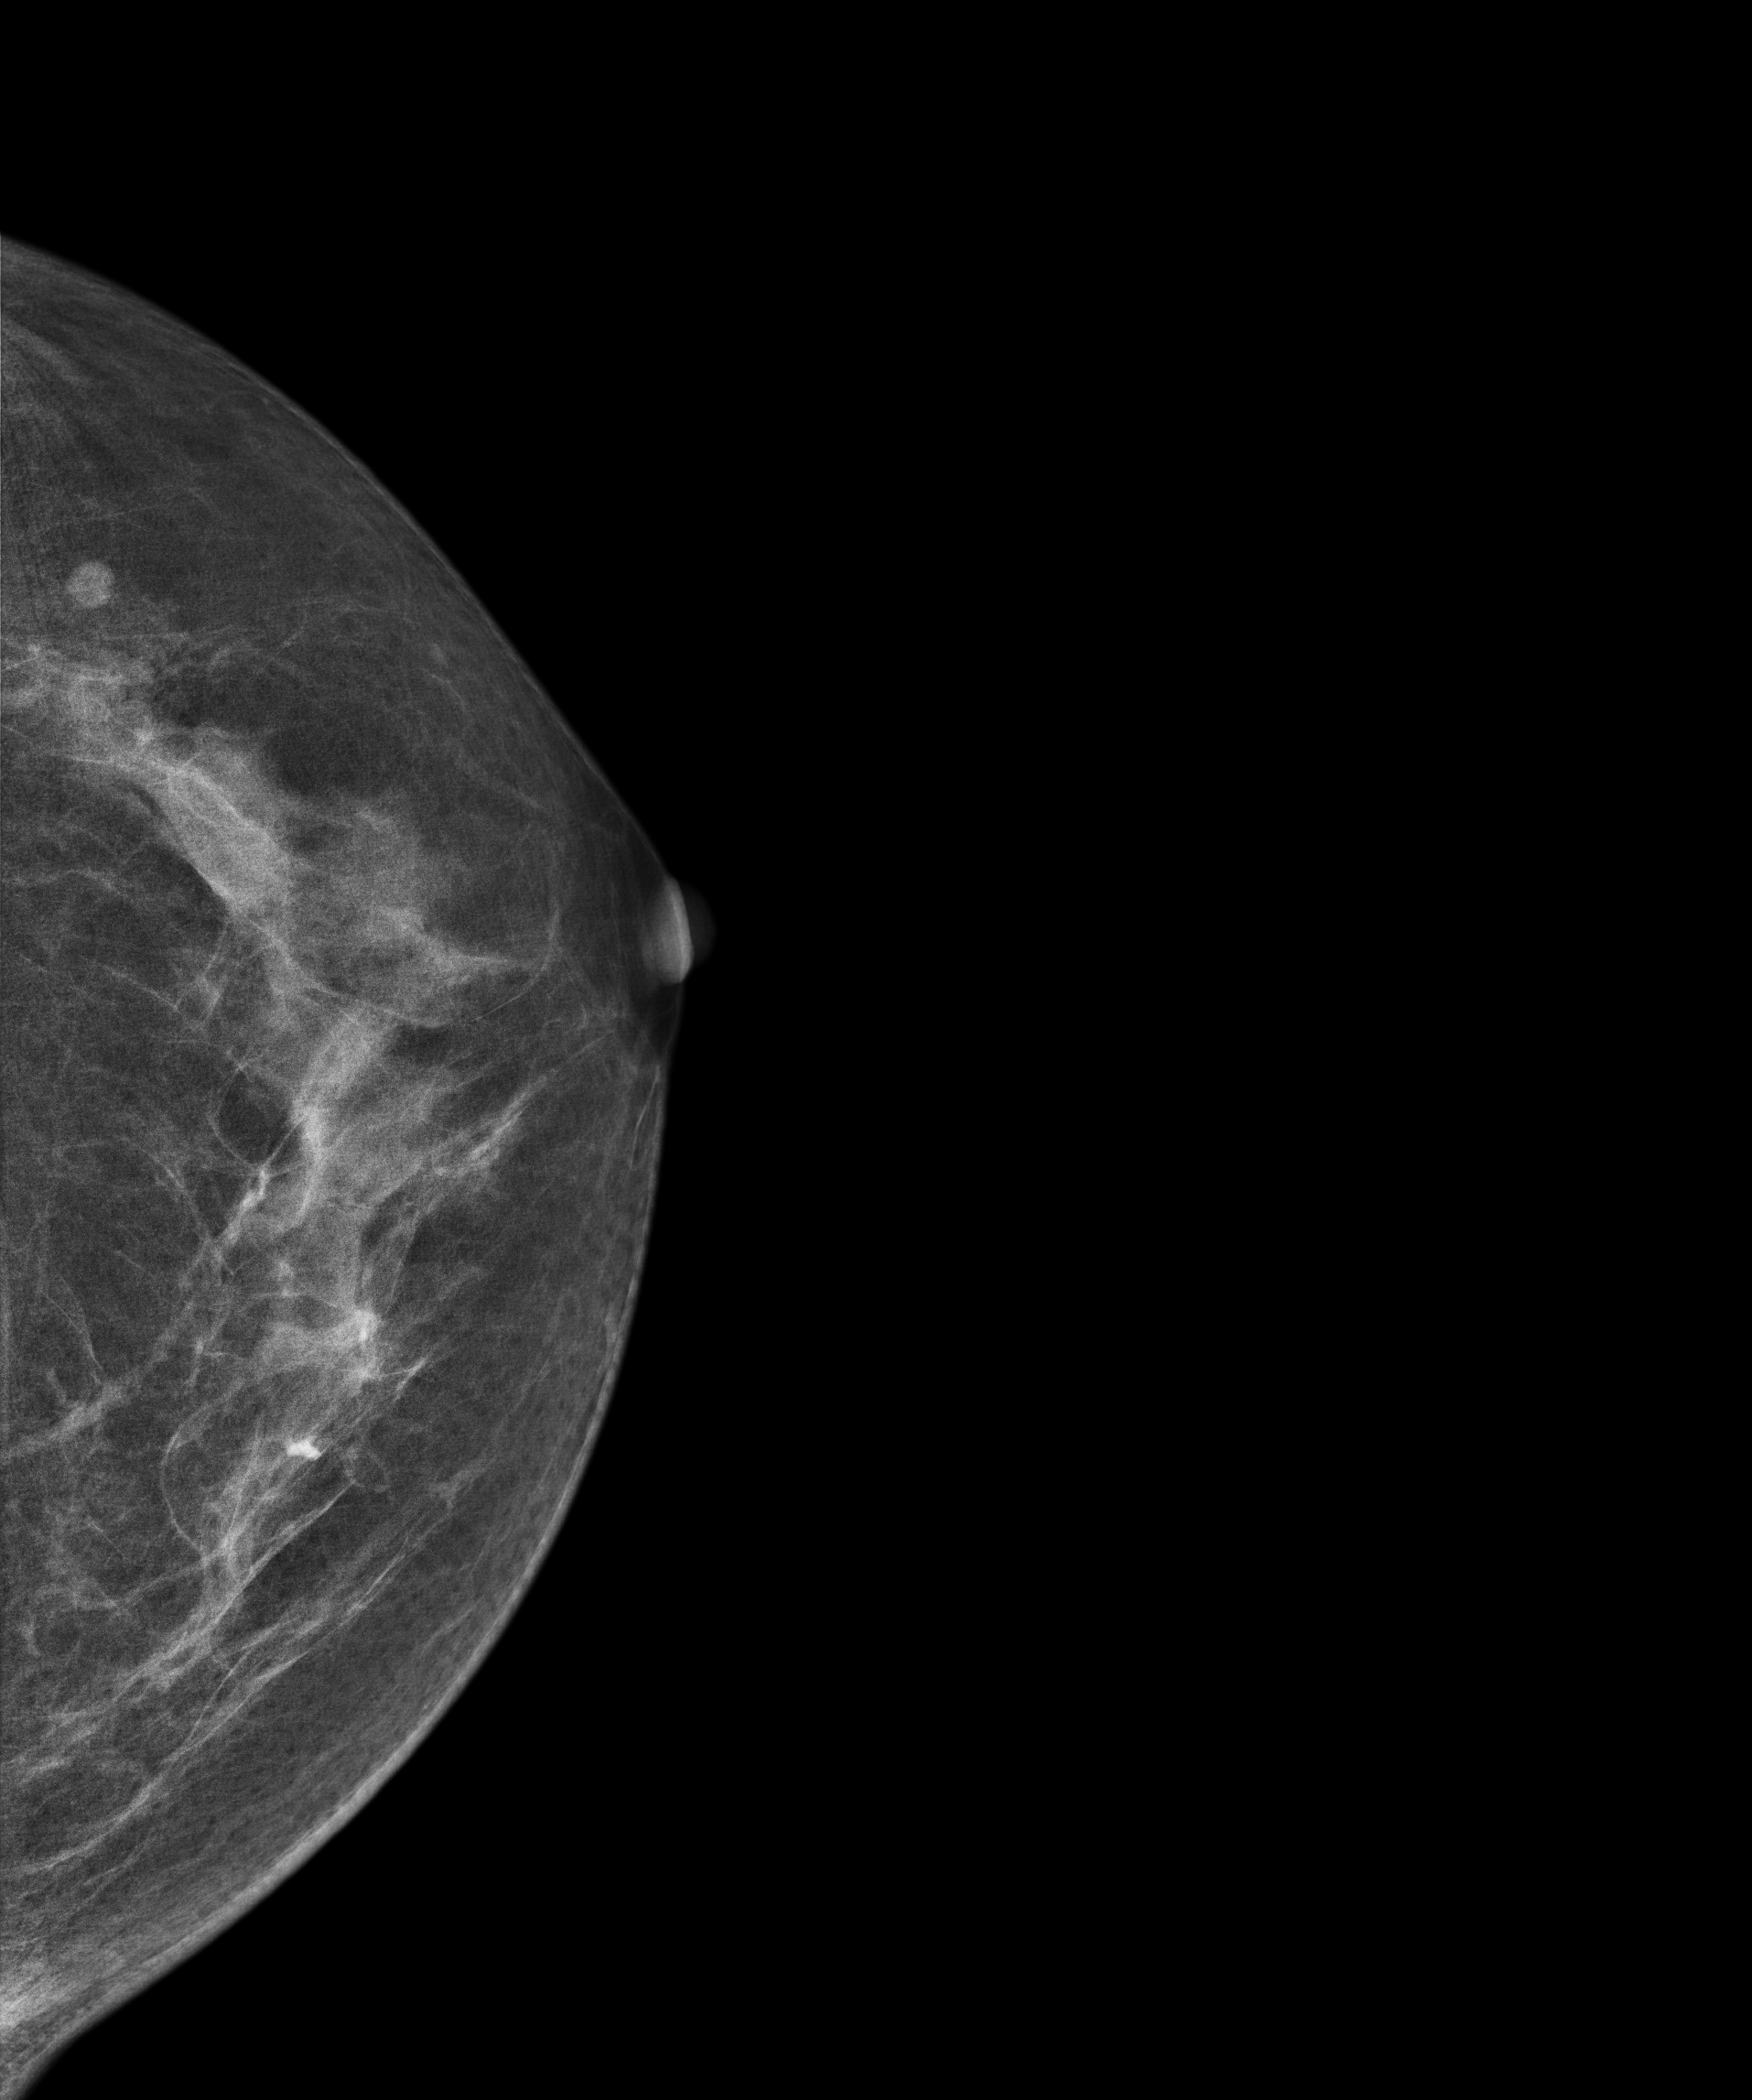
CC mammogram of the left breast. Patient age 65.
Contralateral breast — no documented abnormality on this side.